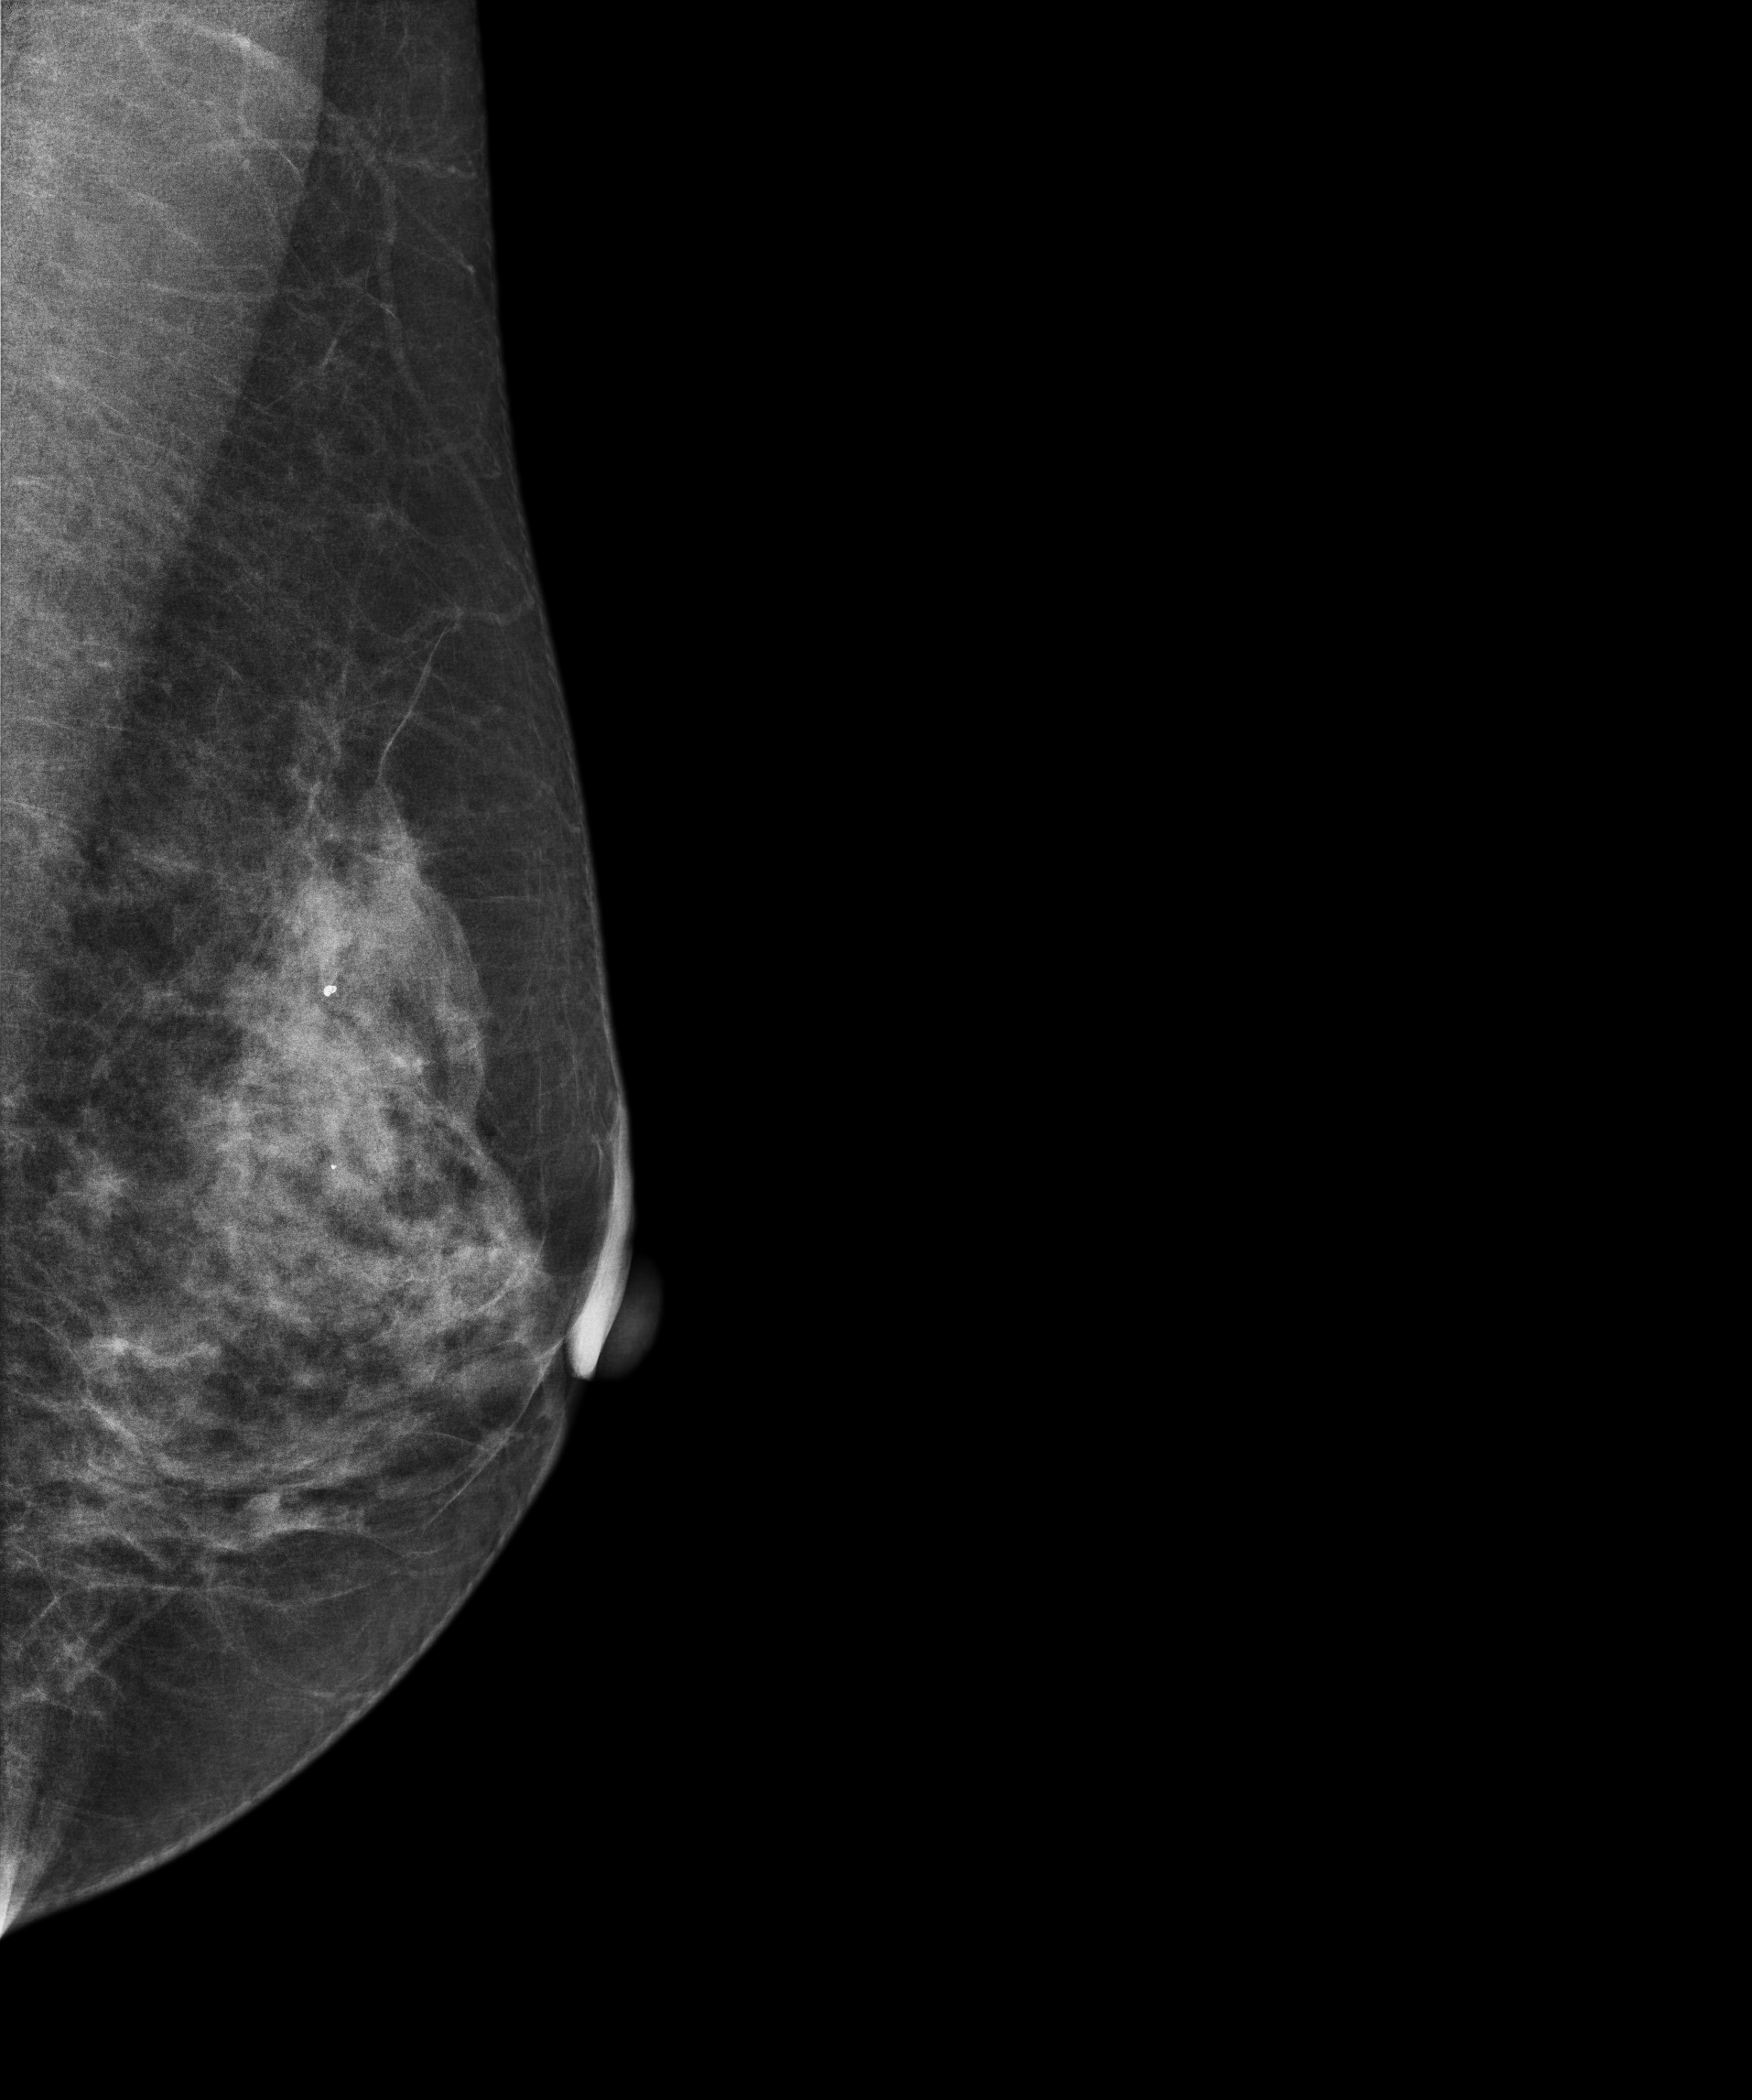
MLO mammogram of the left breast. 53 y/o patient.
Contralateral breast — no documented abnormality on this side.